Left-breast mammogram, CC. 54-year-old patient.
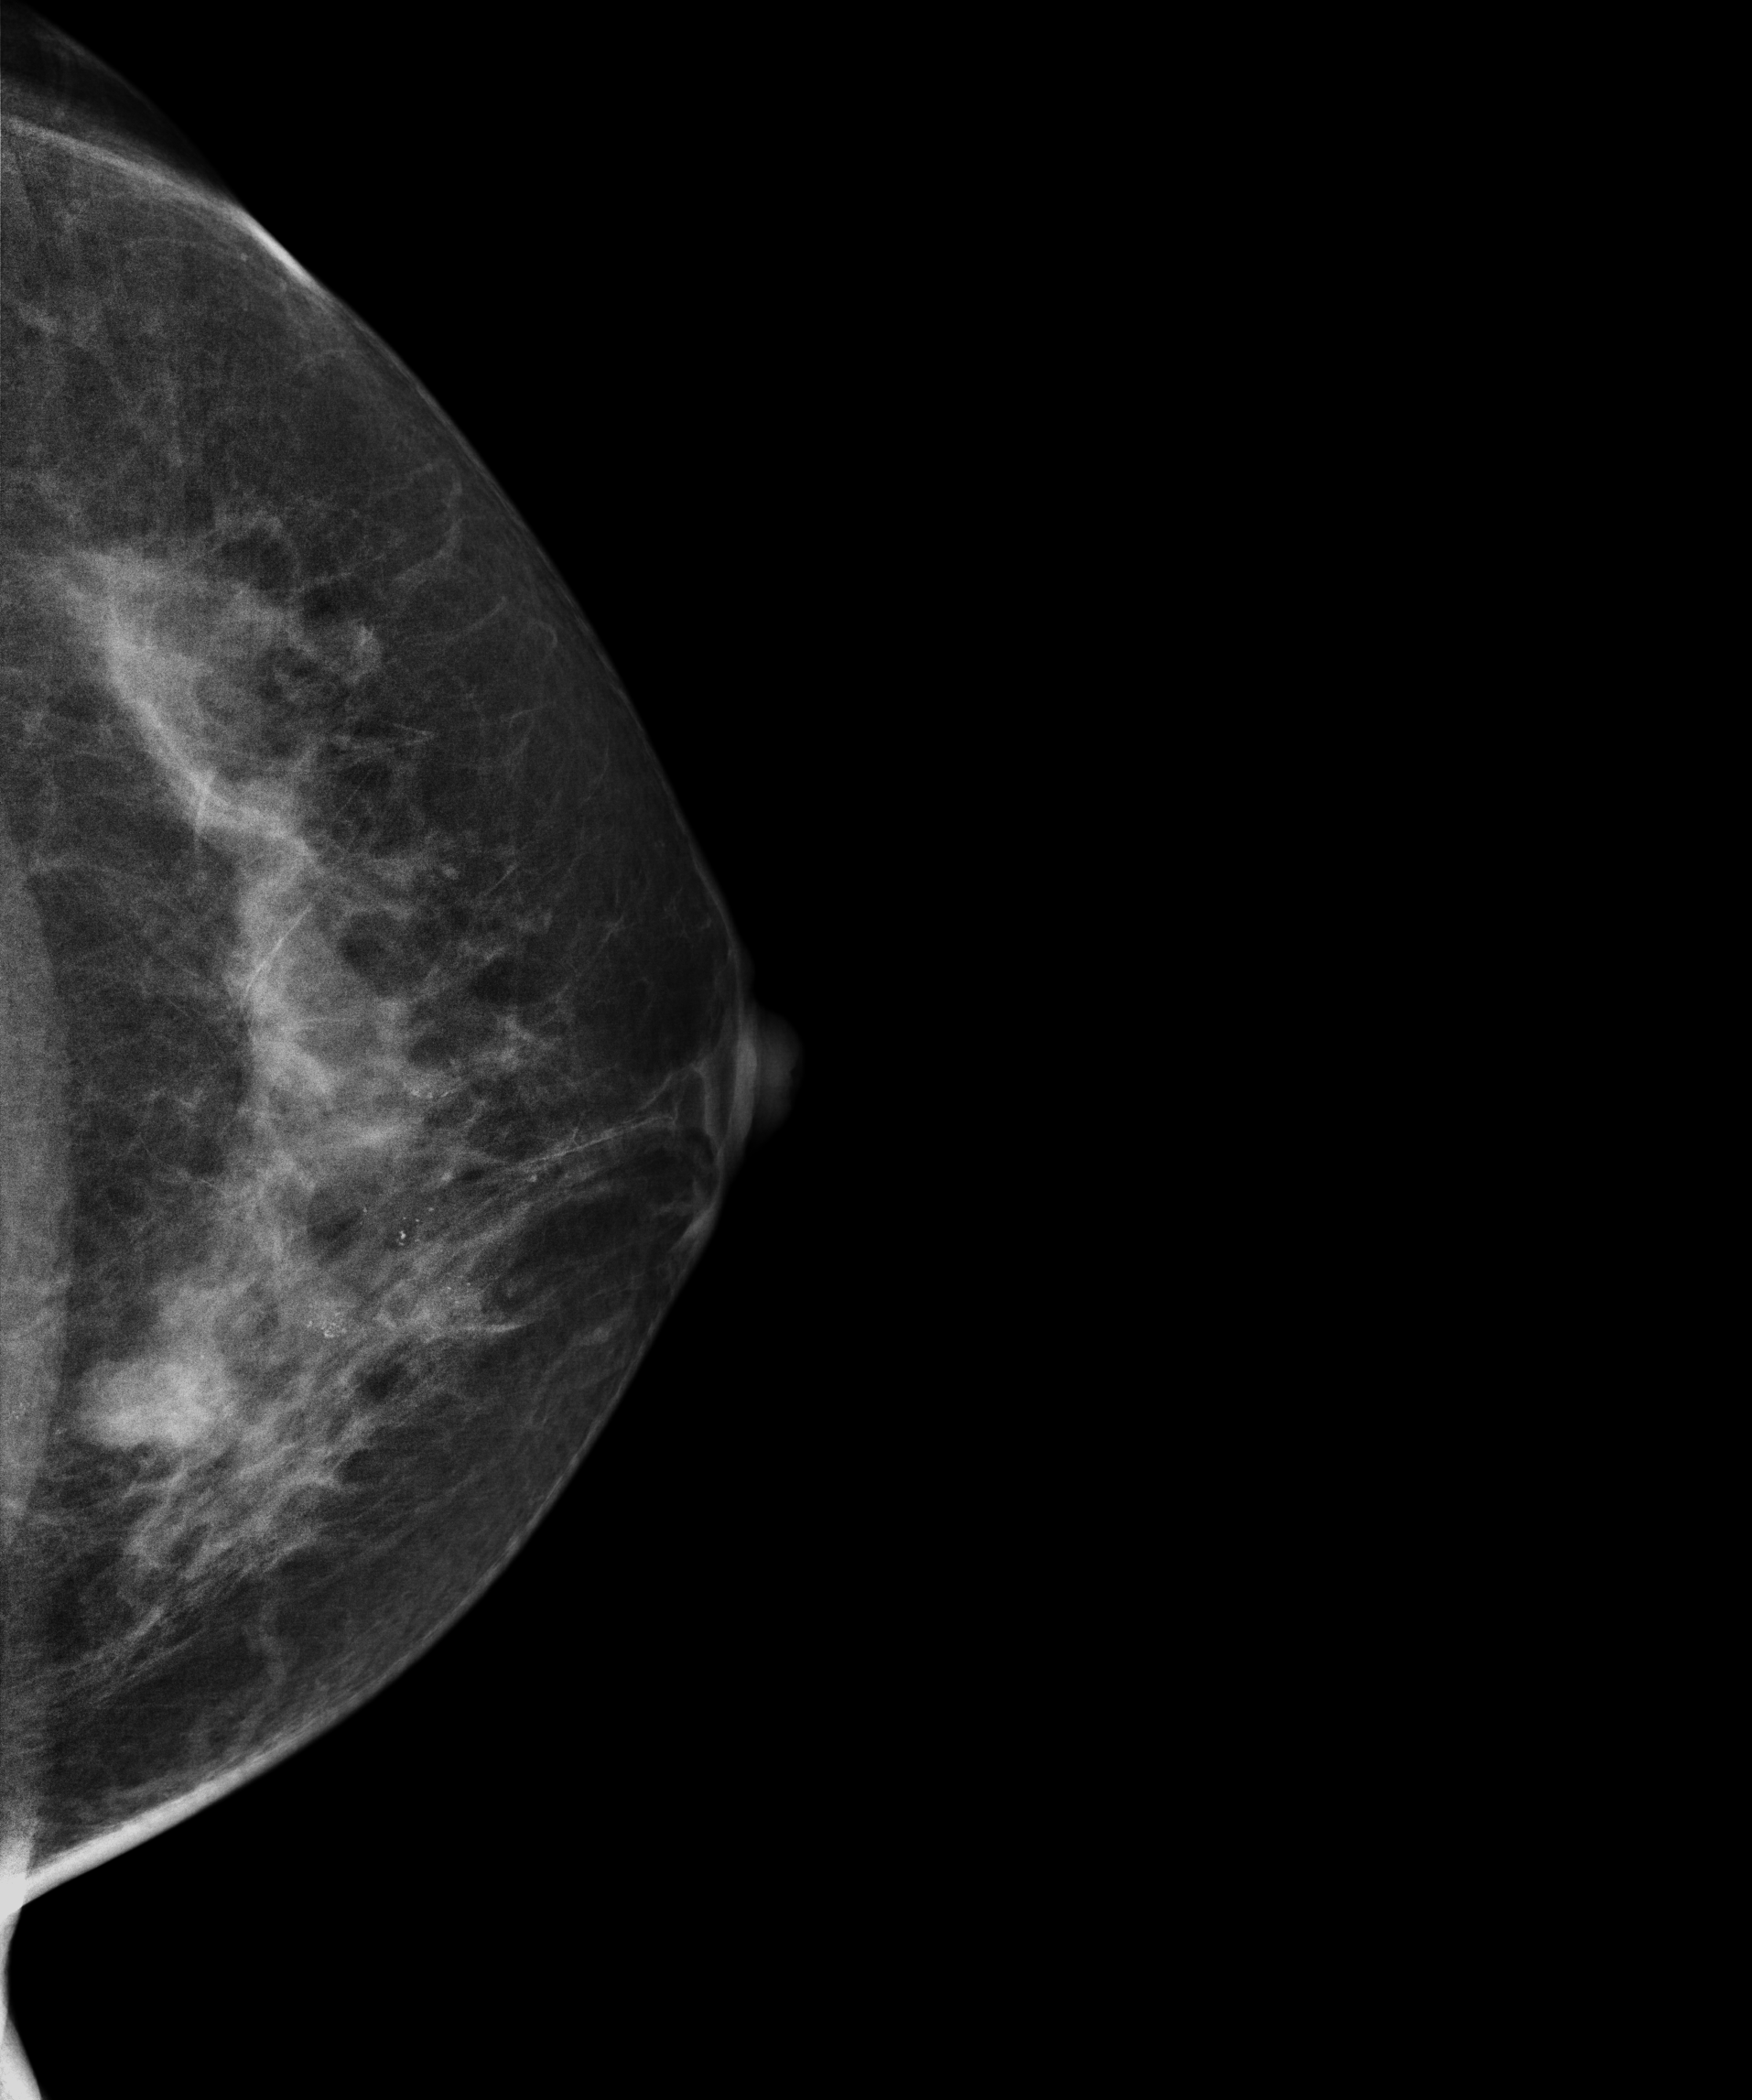
This breast has a mass and calcifications, biopsy-proven malignant. Molecular subtype: HER2-enriched.